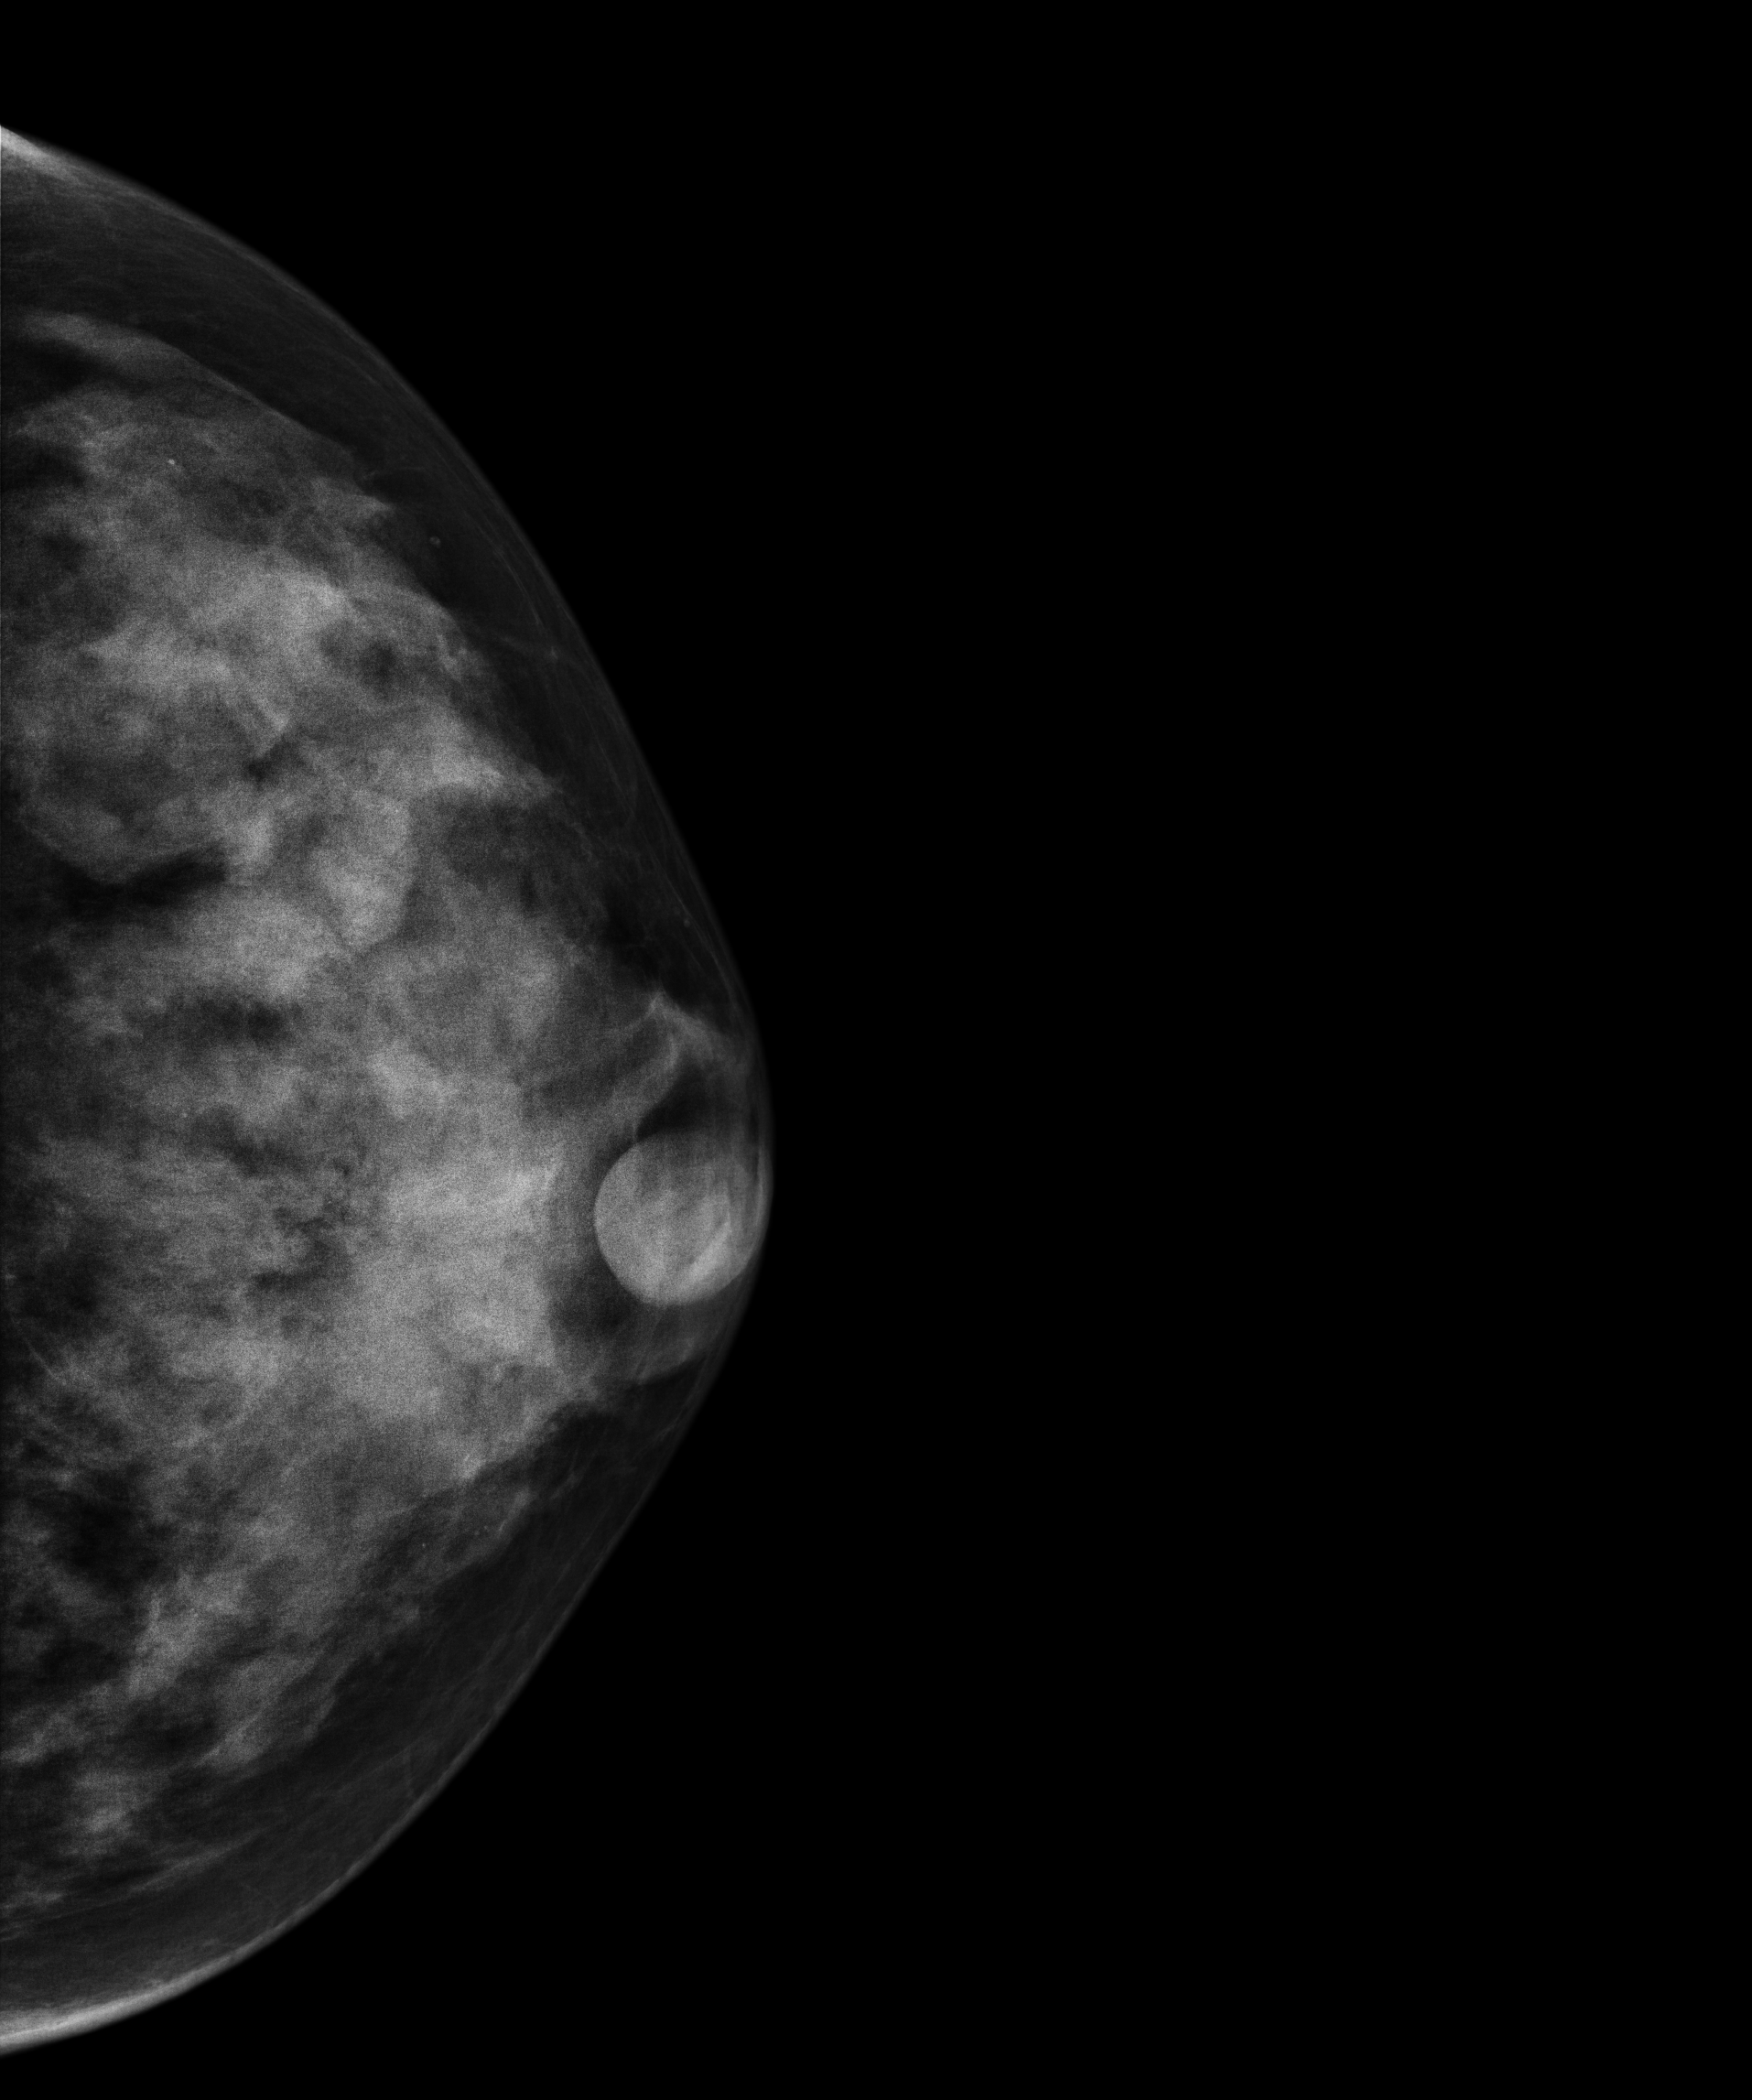
Mammogram — left CC. 45-year-old patient.
This breast has a mass and calcifications, pathology-confirmed malignant.